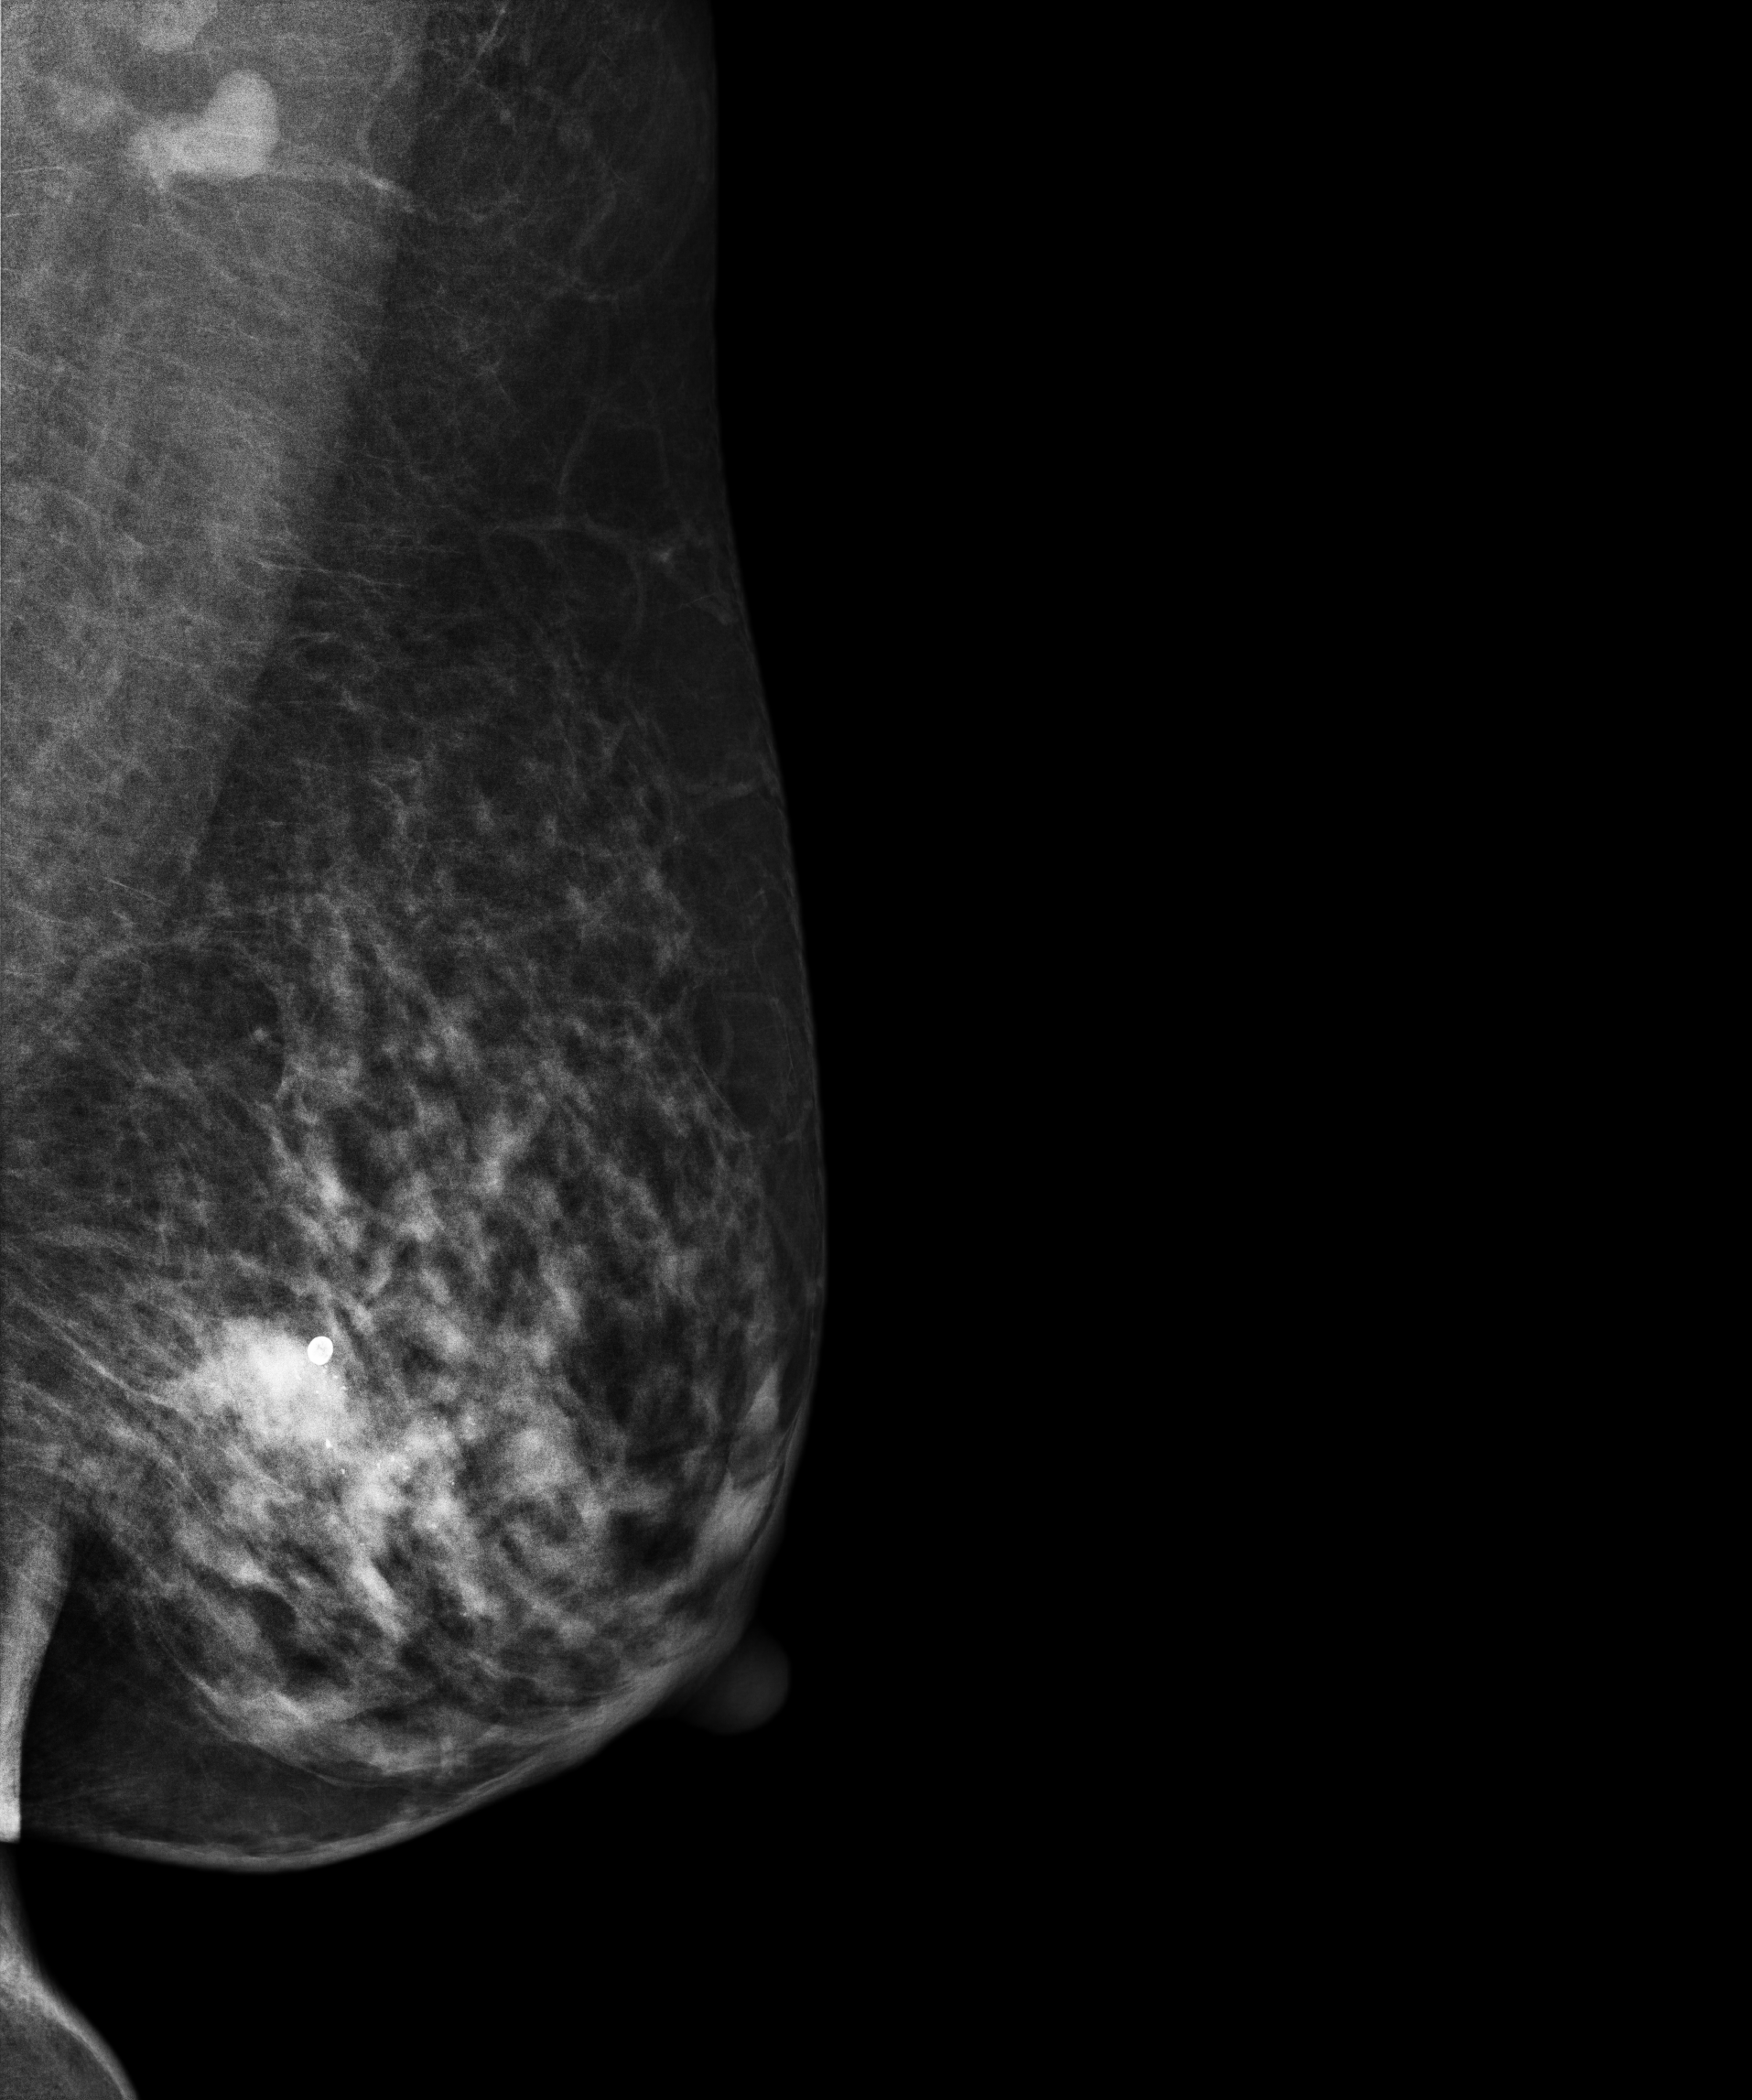
Digital mammography. Left breast, medio-lateral oblique projection. Patient age 61.
This breast has a mass and calcifications, biopsy-proven malignant. Molecular subtype: HER2-enriched.